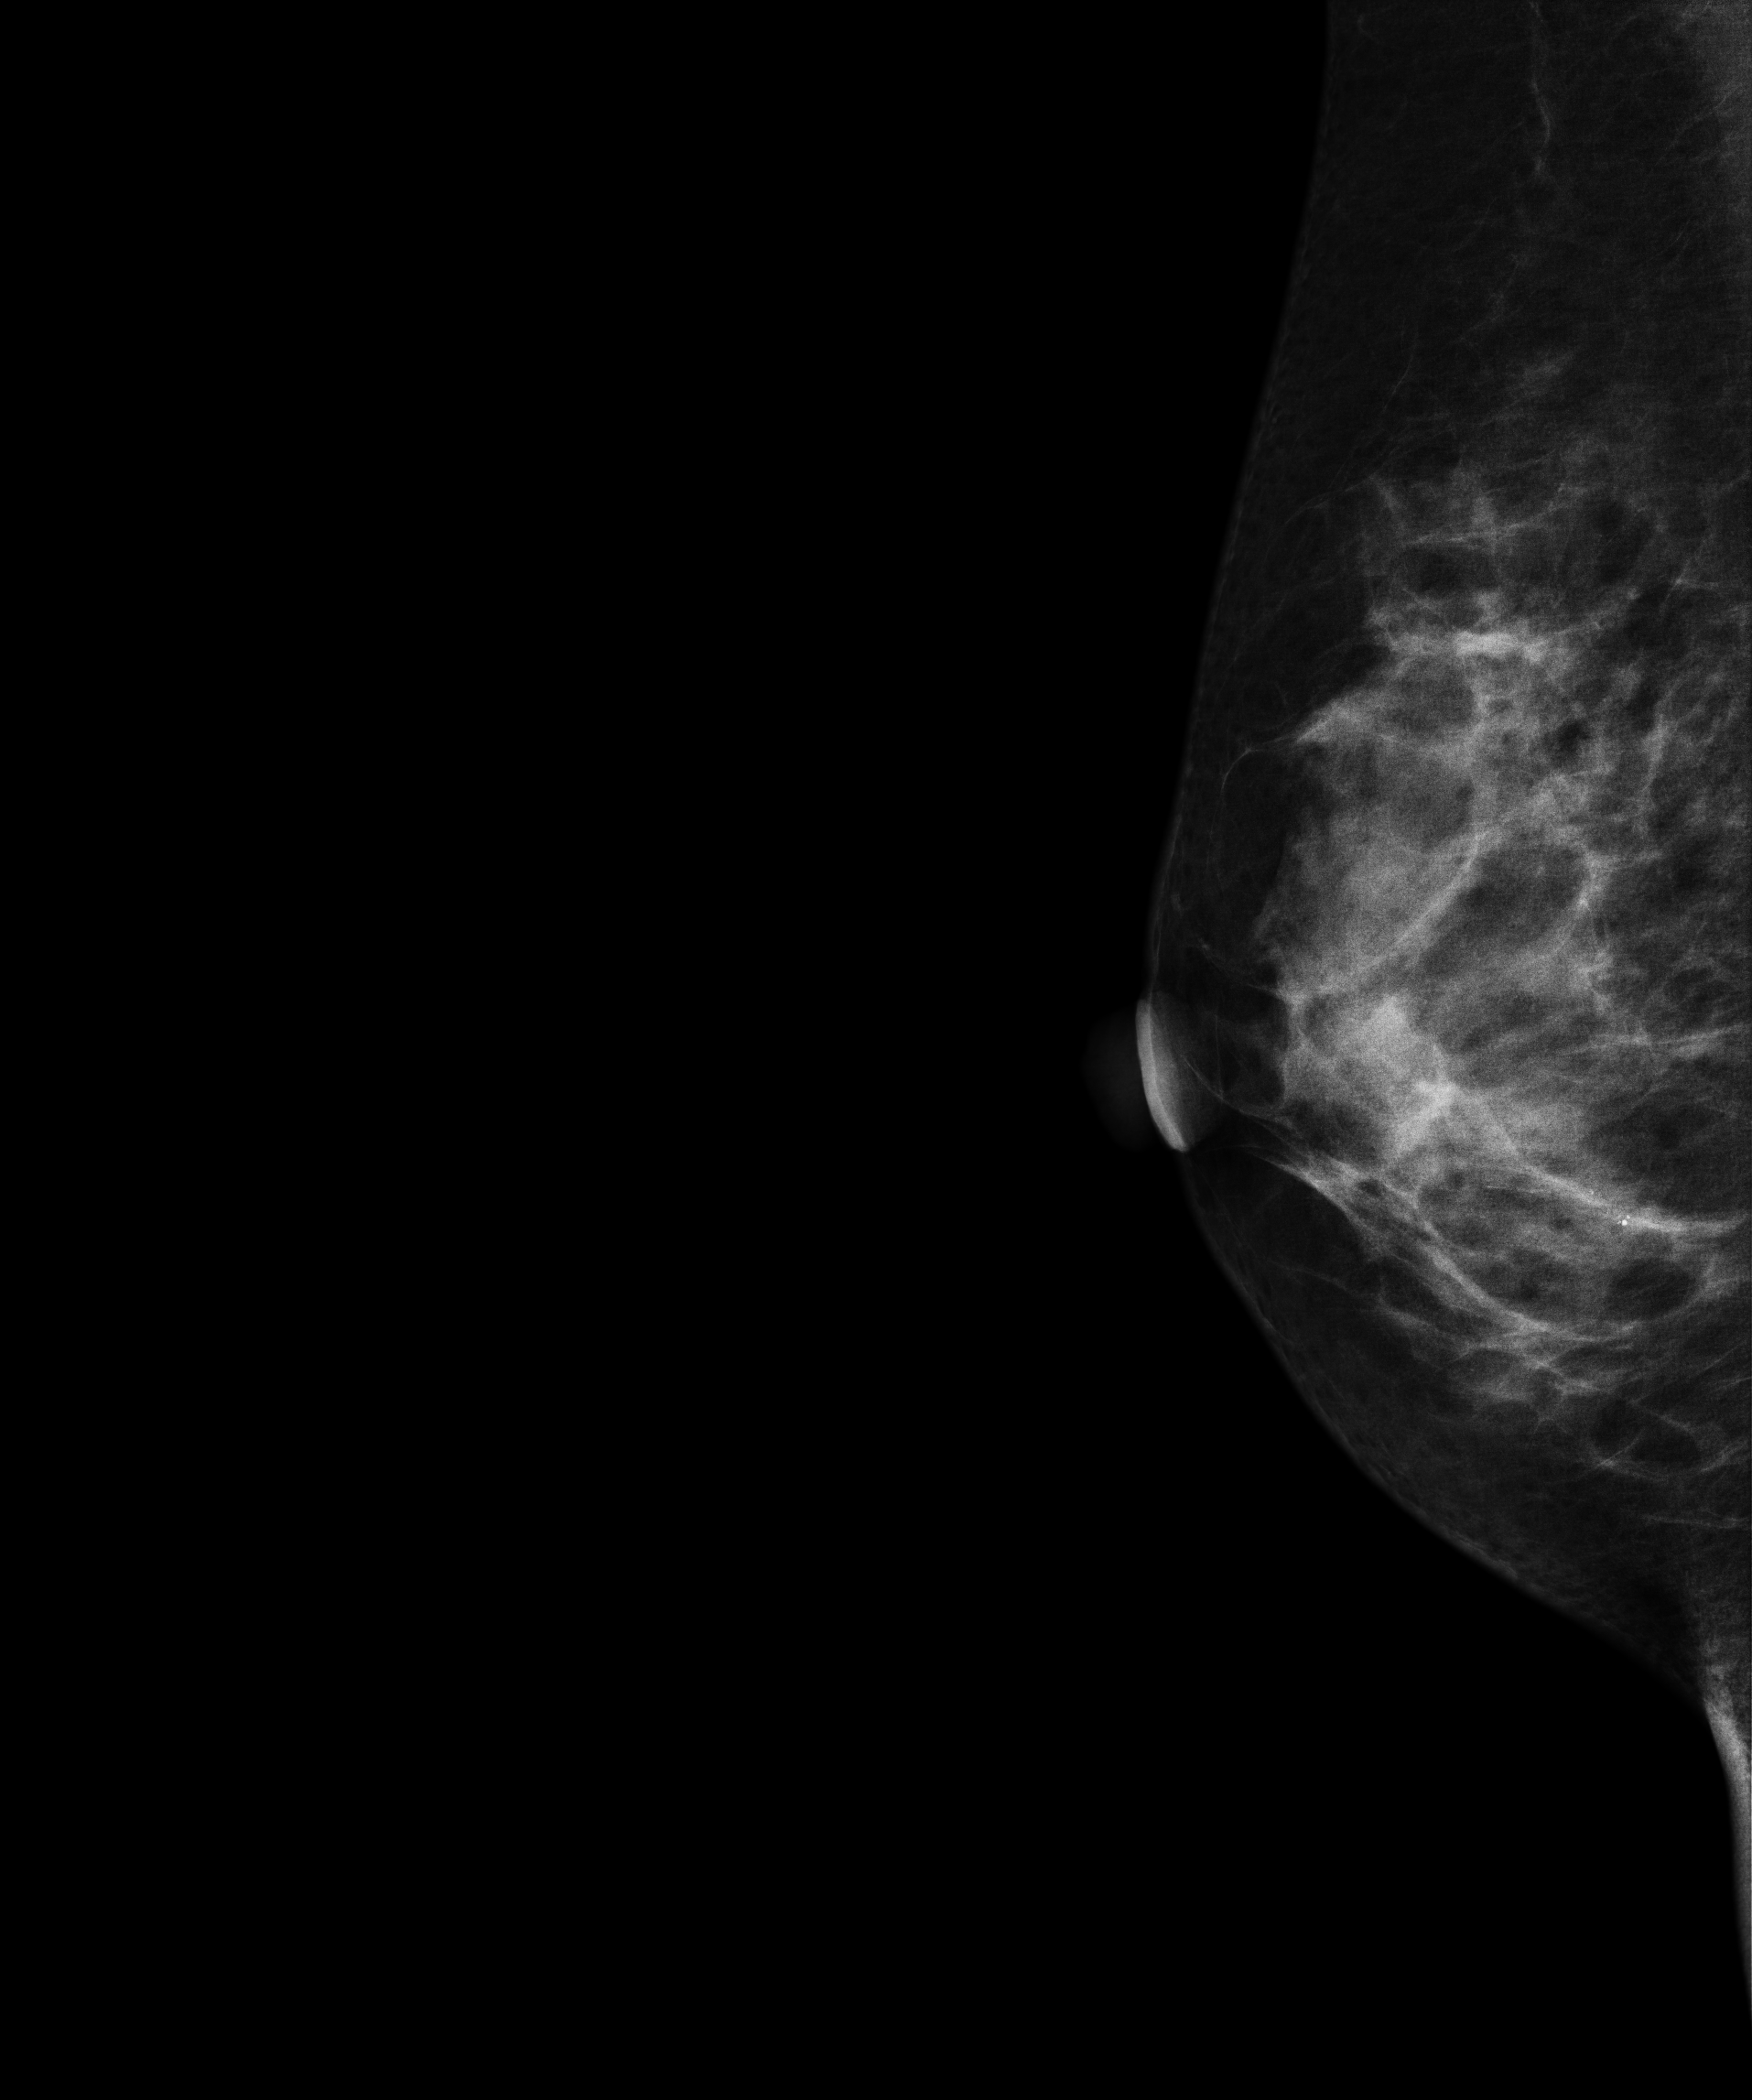
MLO mammogram of the right breast. Patient age 53.
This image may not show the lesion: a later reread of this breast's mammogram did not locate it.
This breast has a mass and calcifications, biopsy-proven malignant.